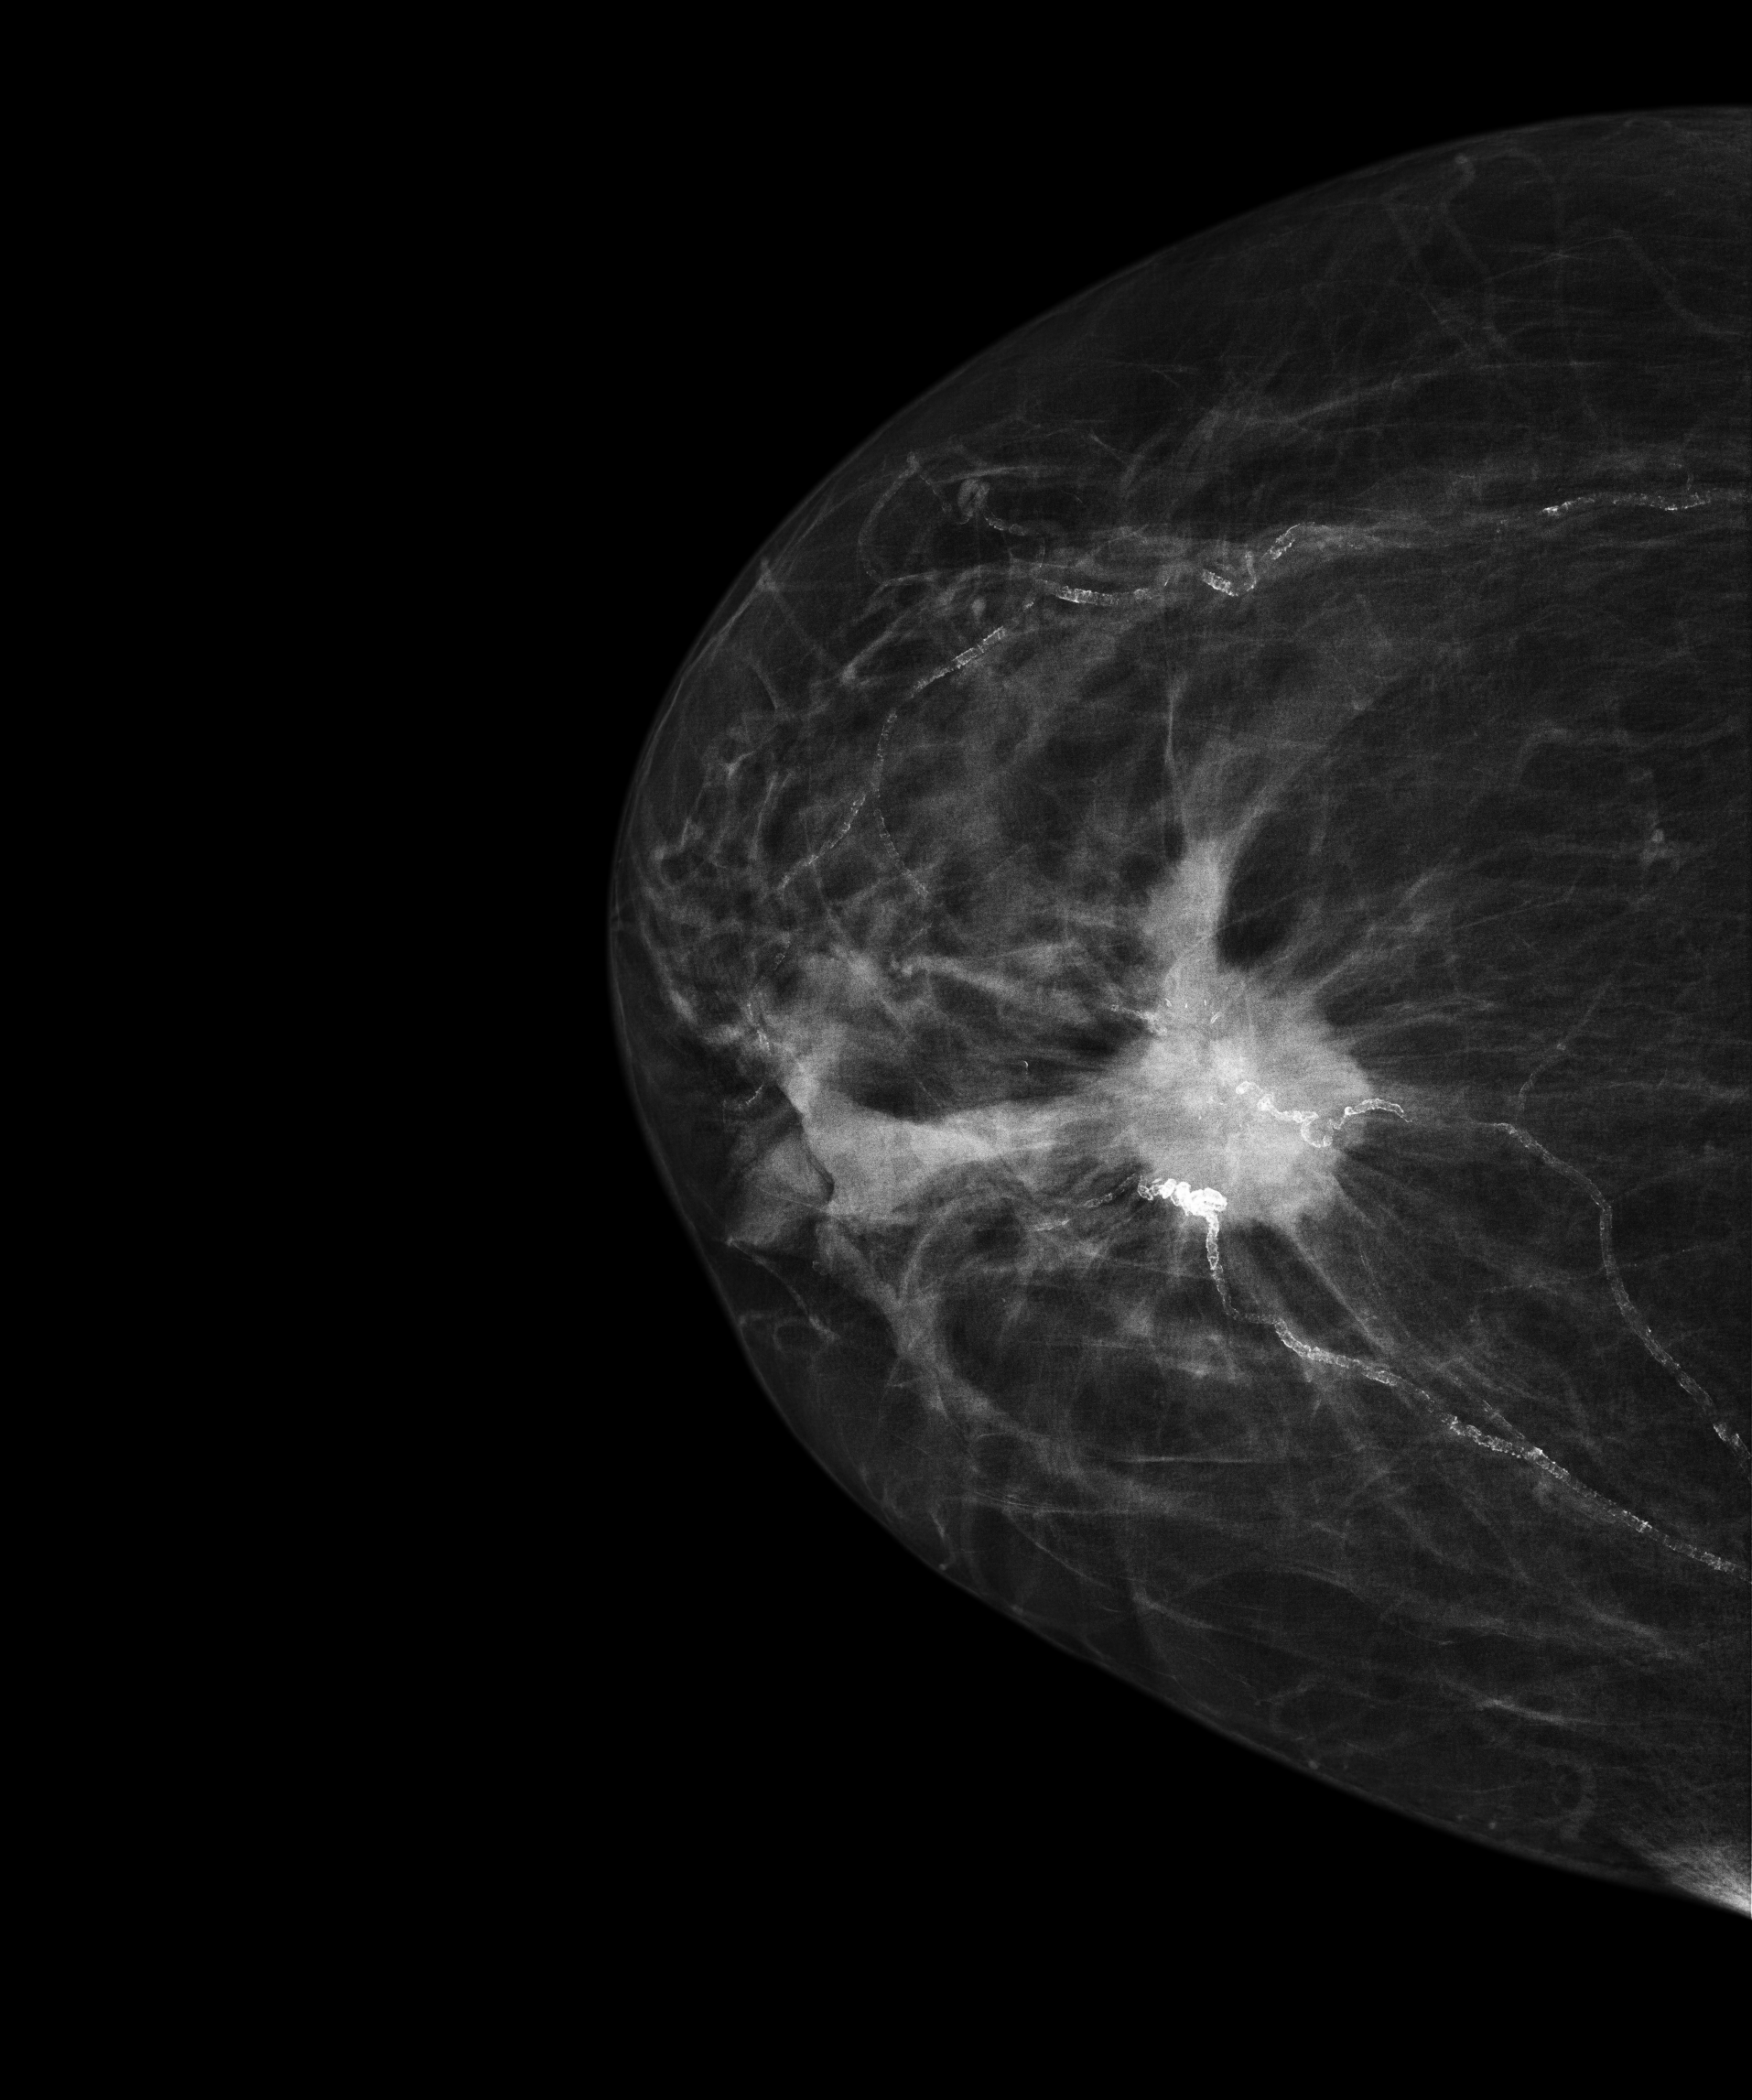
Mammogram, right breast, cranio-caudal view. 53 y/o patient.
This breast has a mass and calcifications, biopsy-proven malignant.